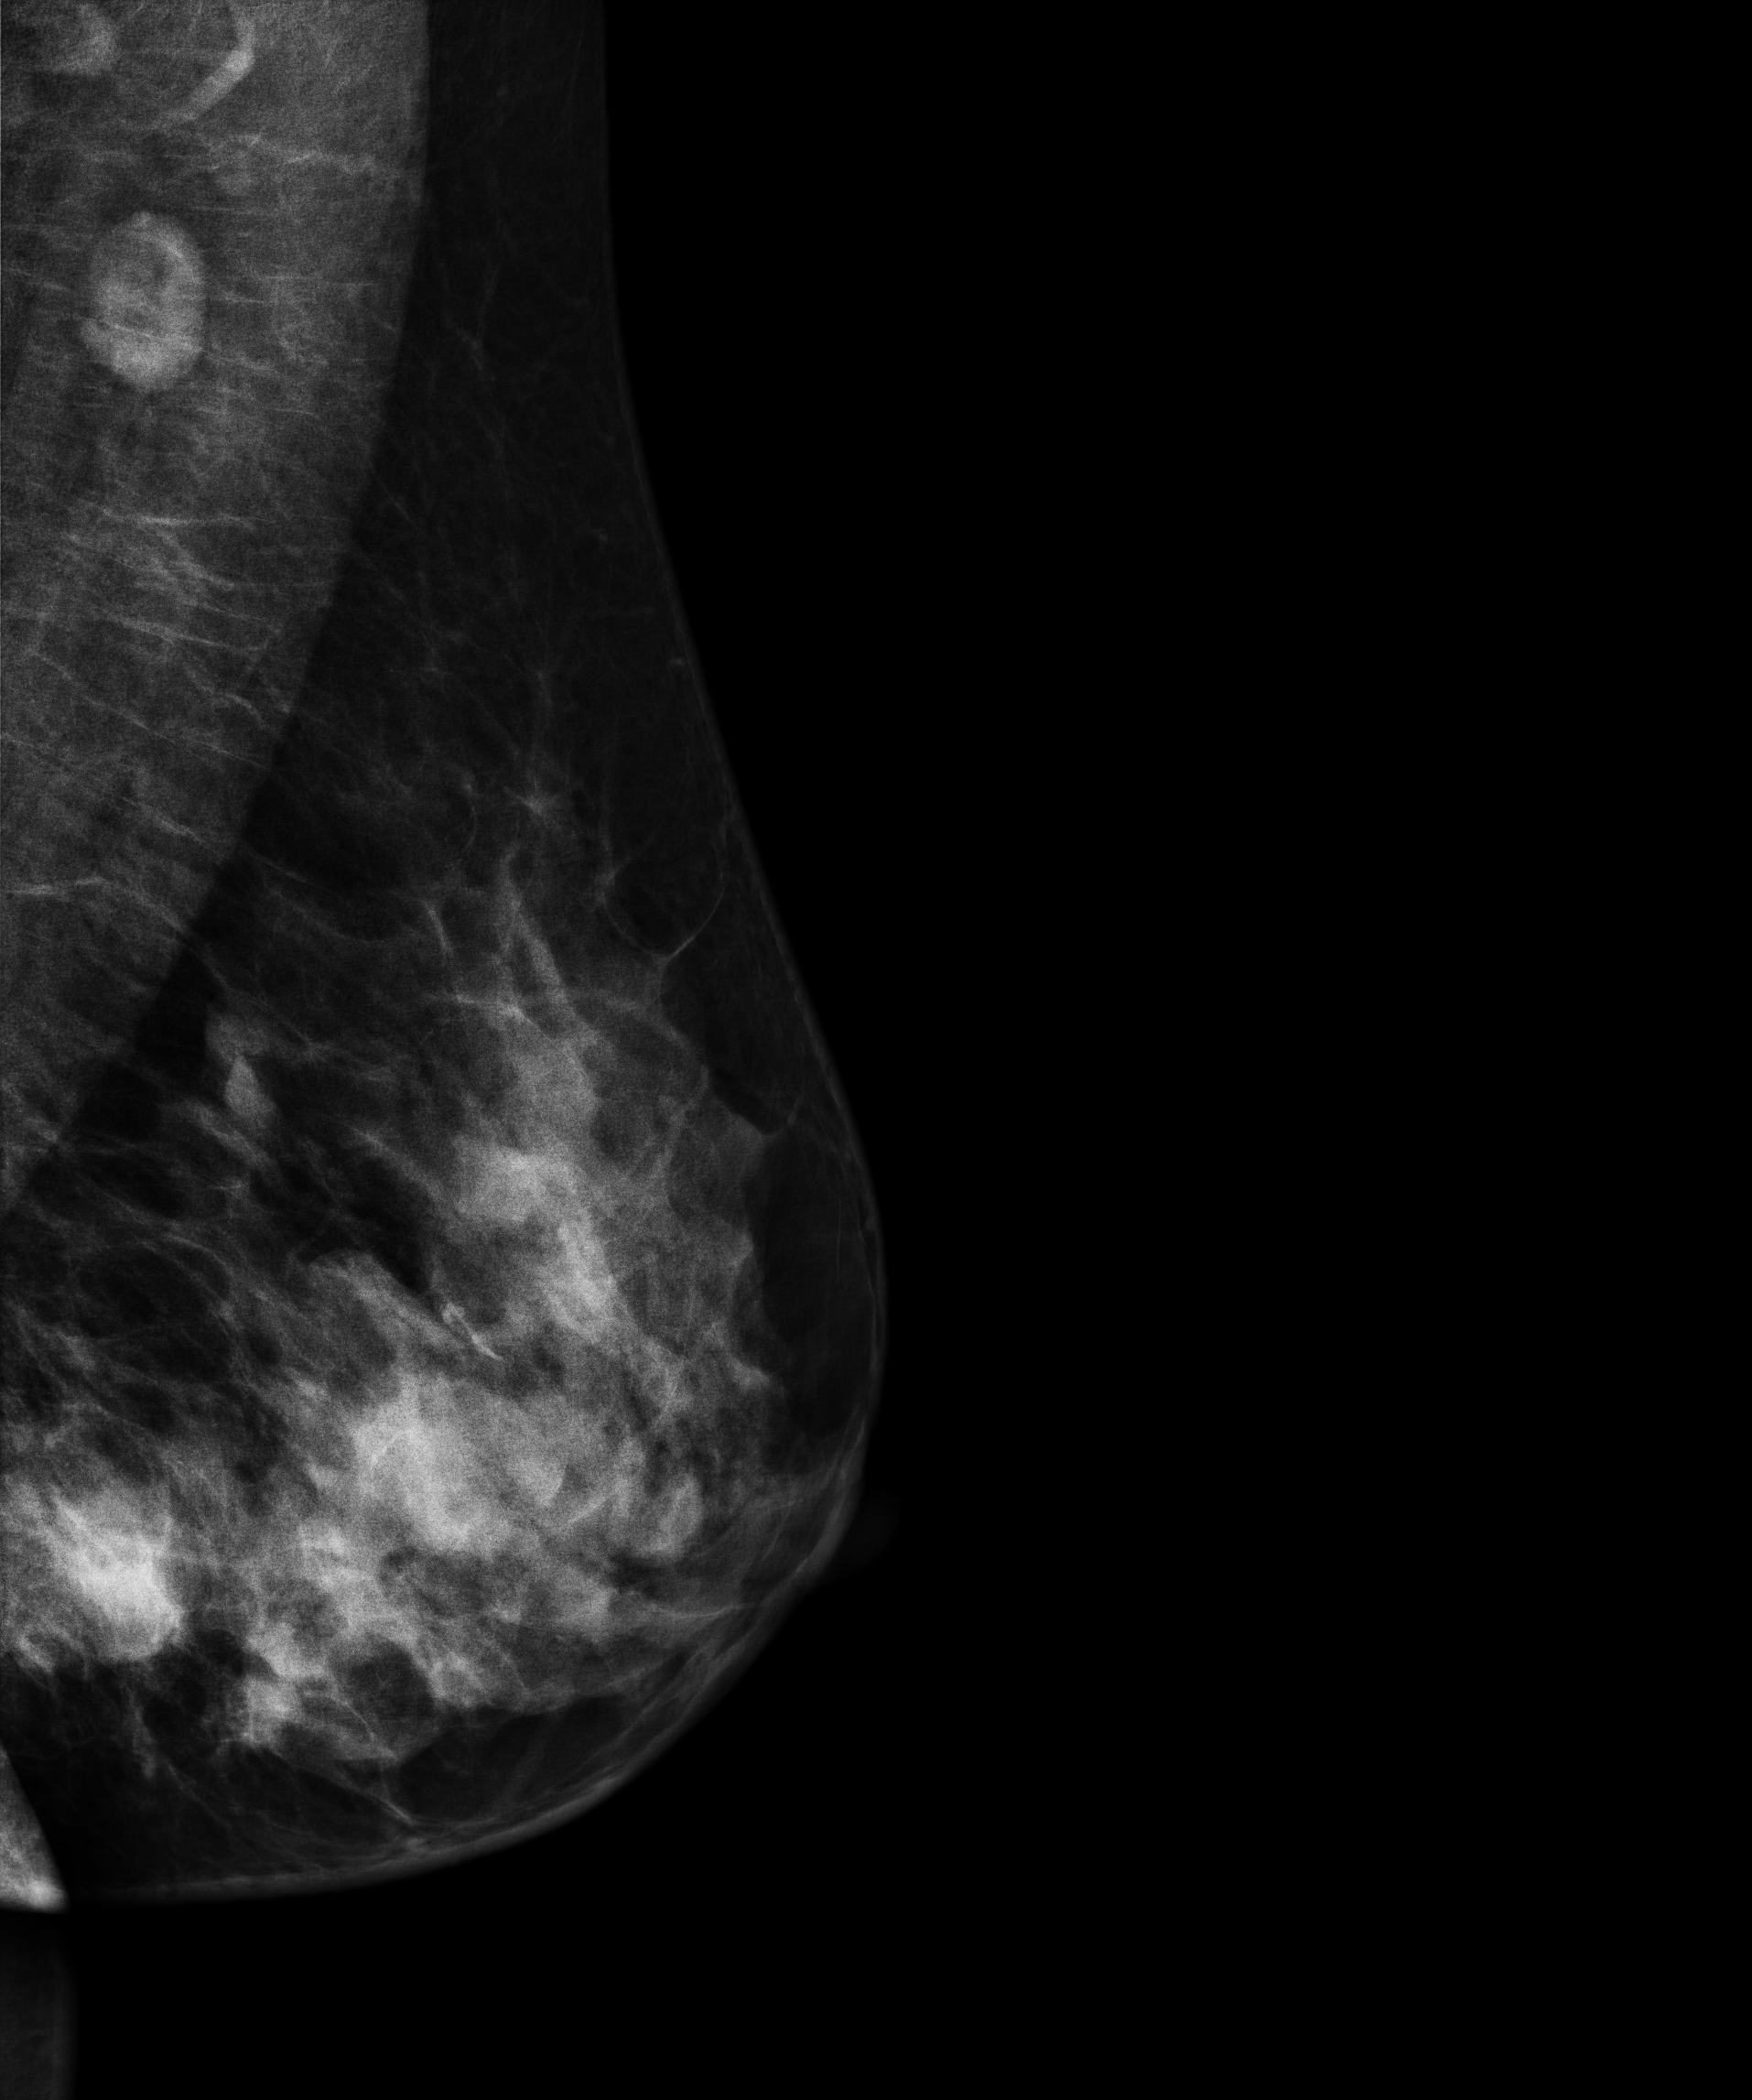
Mammogram, left breast, MLO view. Patient age 49.
This breast has a mass, biopsy-proven malignant. Molecular subtype: HER2-enriched.